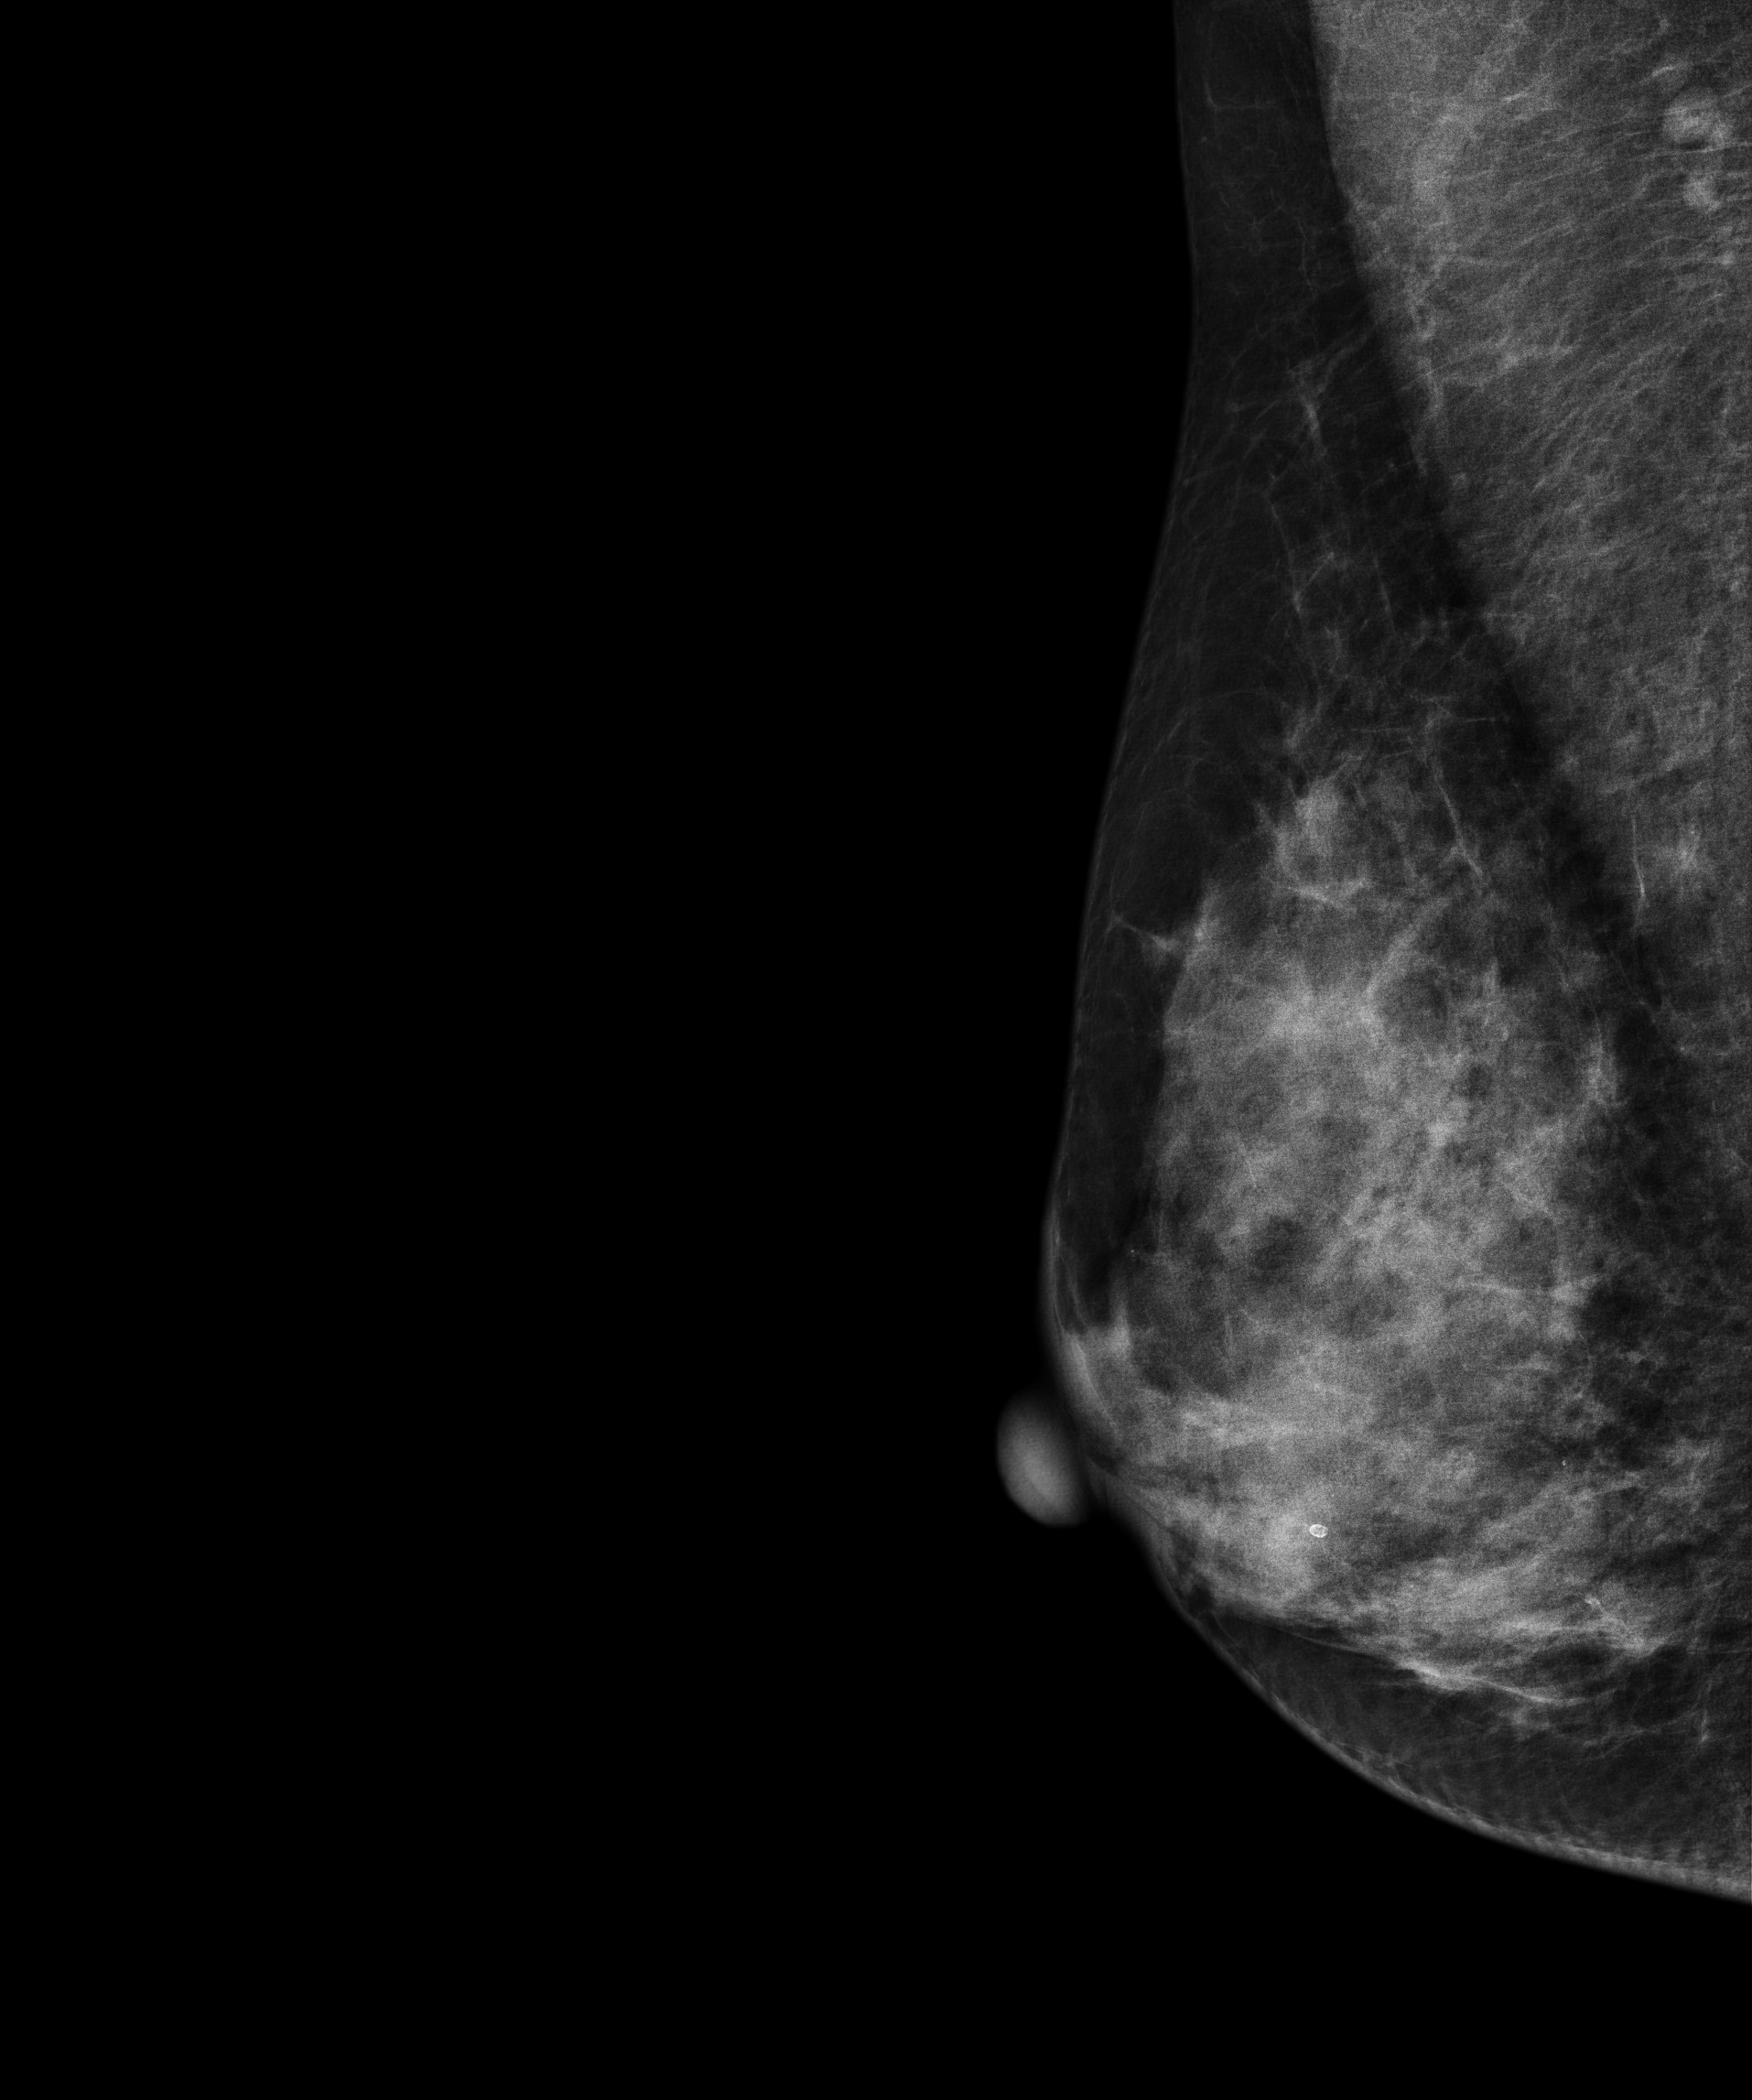
MLO mammogram of the right breast. Patient age 49.
Contralateral breast — no documented abnormality on this side.